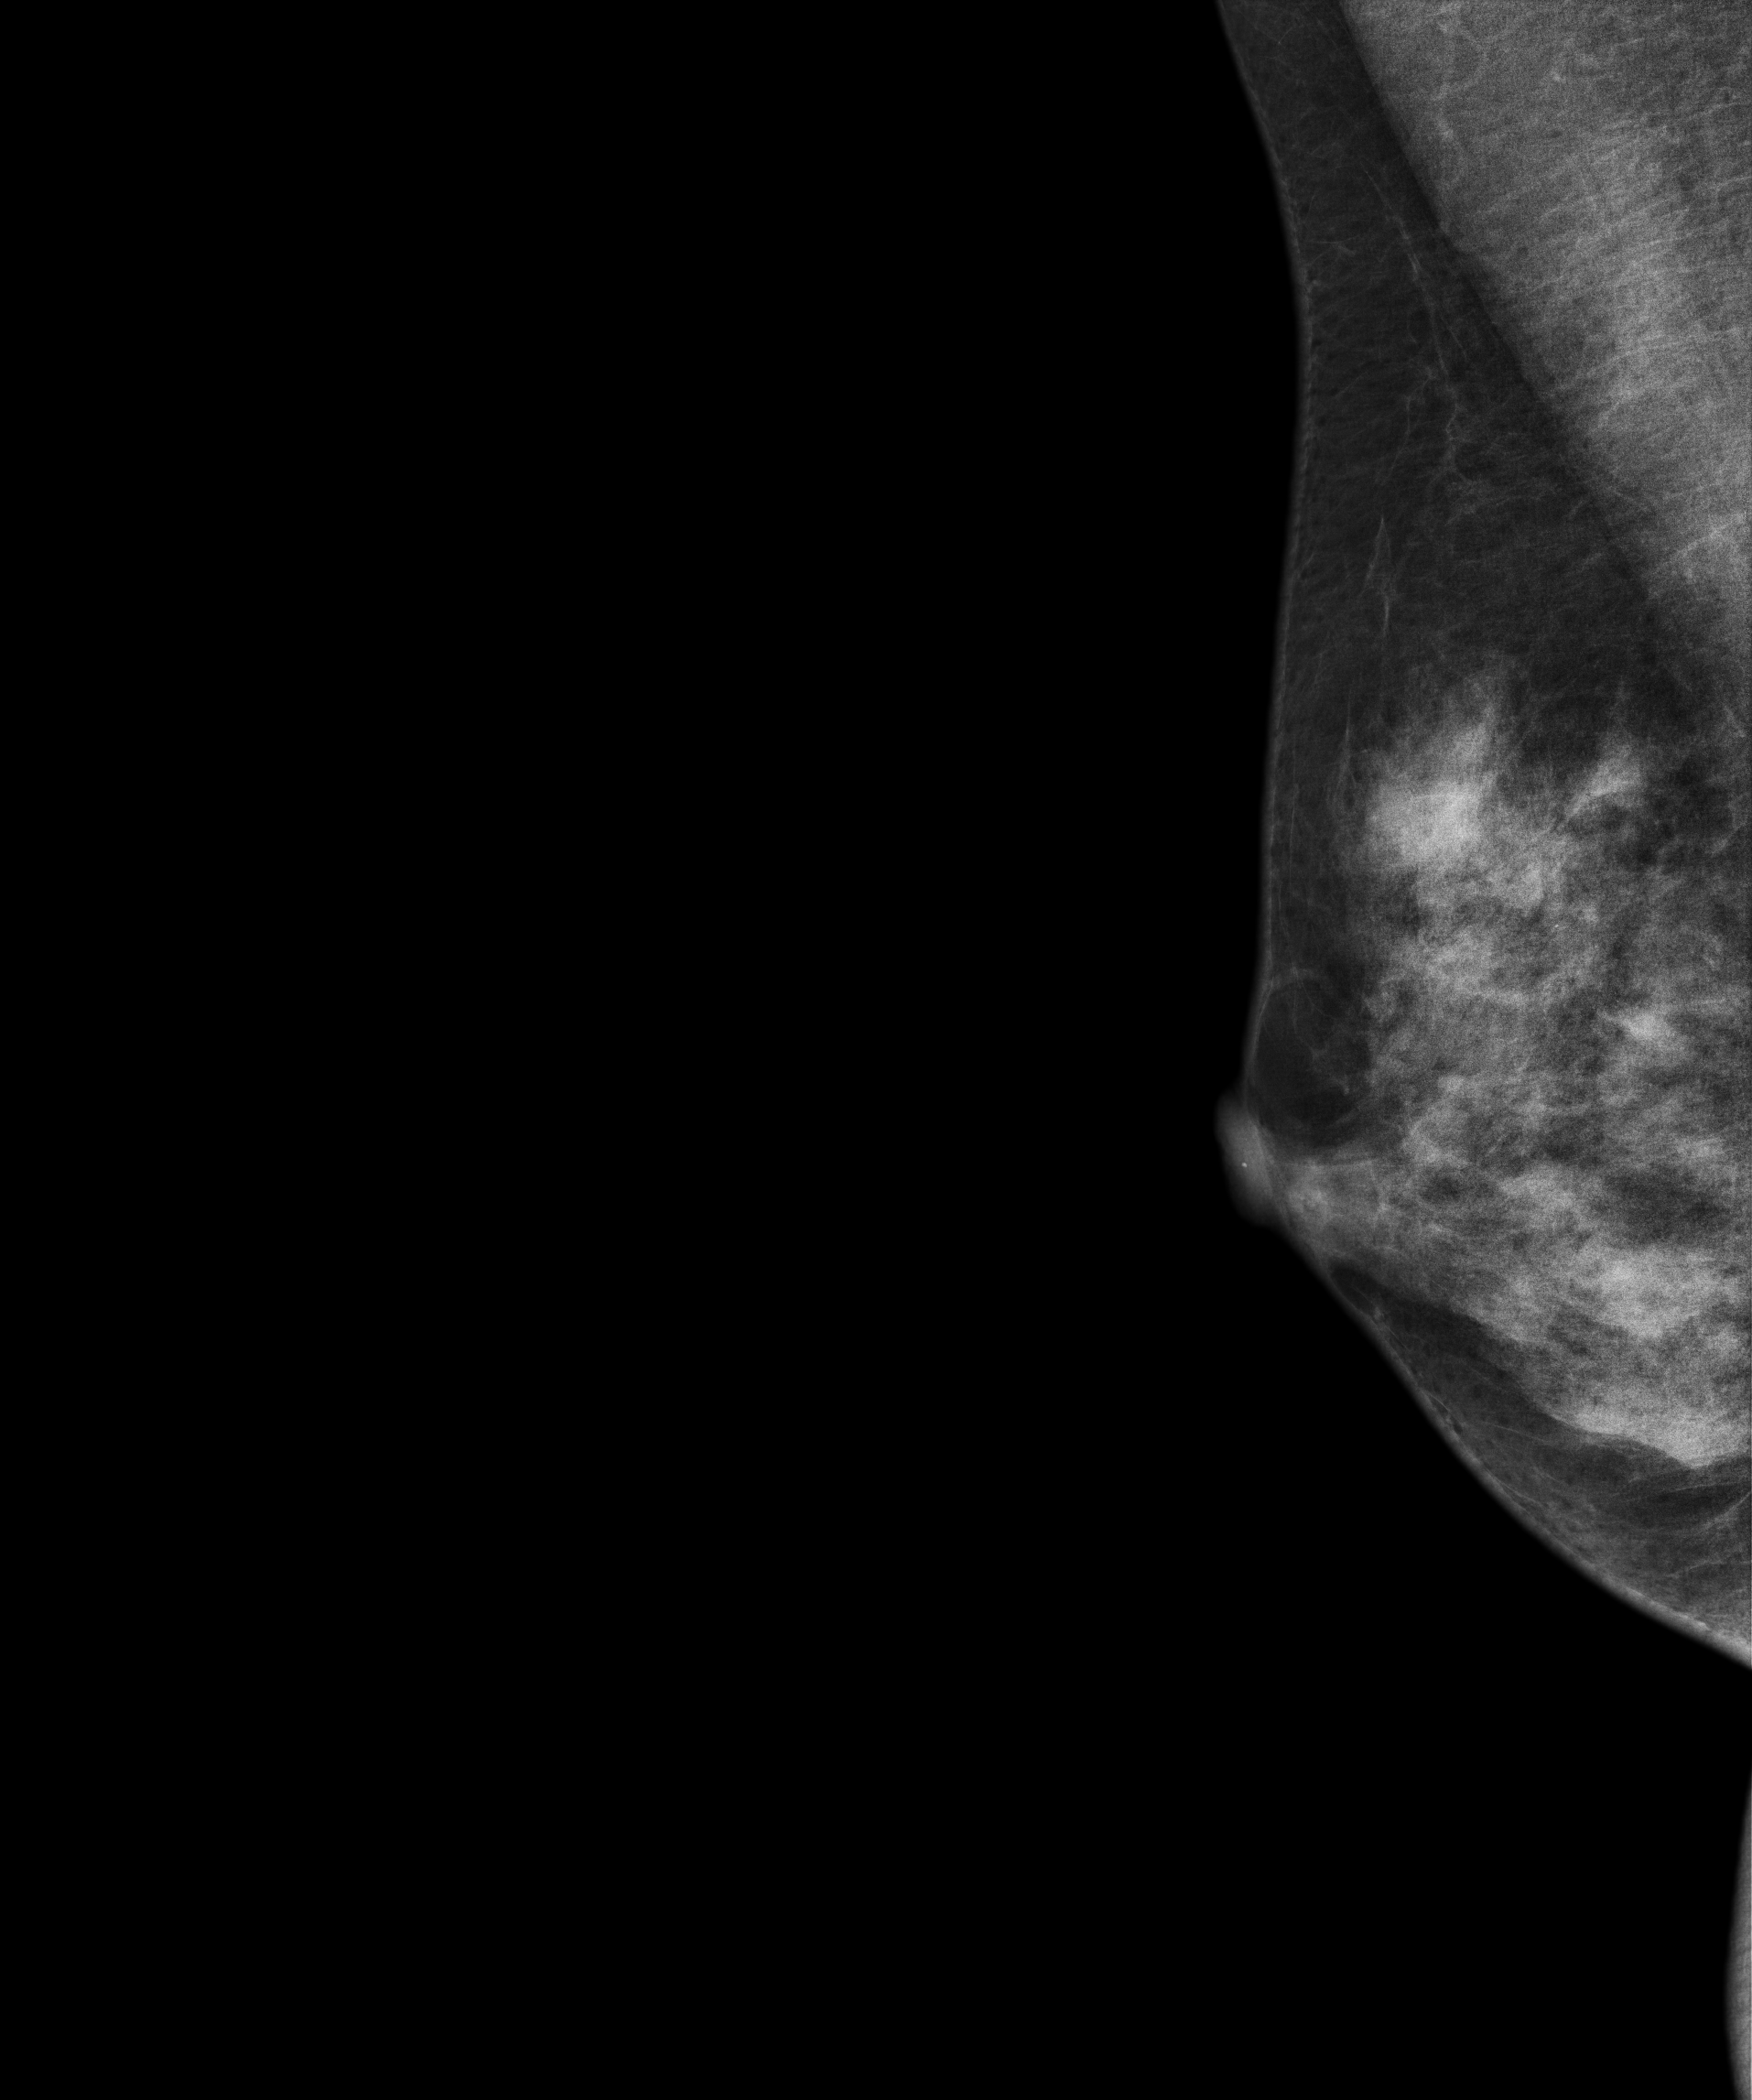
Medio-lateral oblique mammogram of the right breast. 42 y/o patient.
This breast has a mass, biopsy-confirmed malignant. Molecular subtype: HER2-enriched.